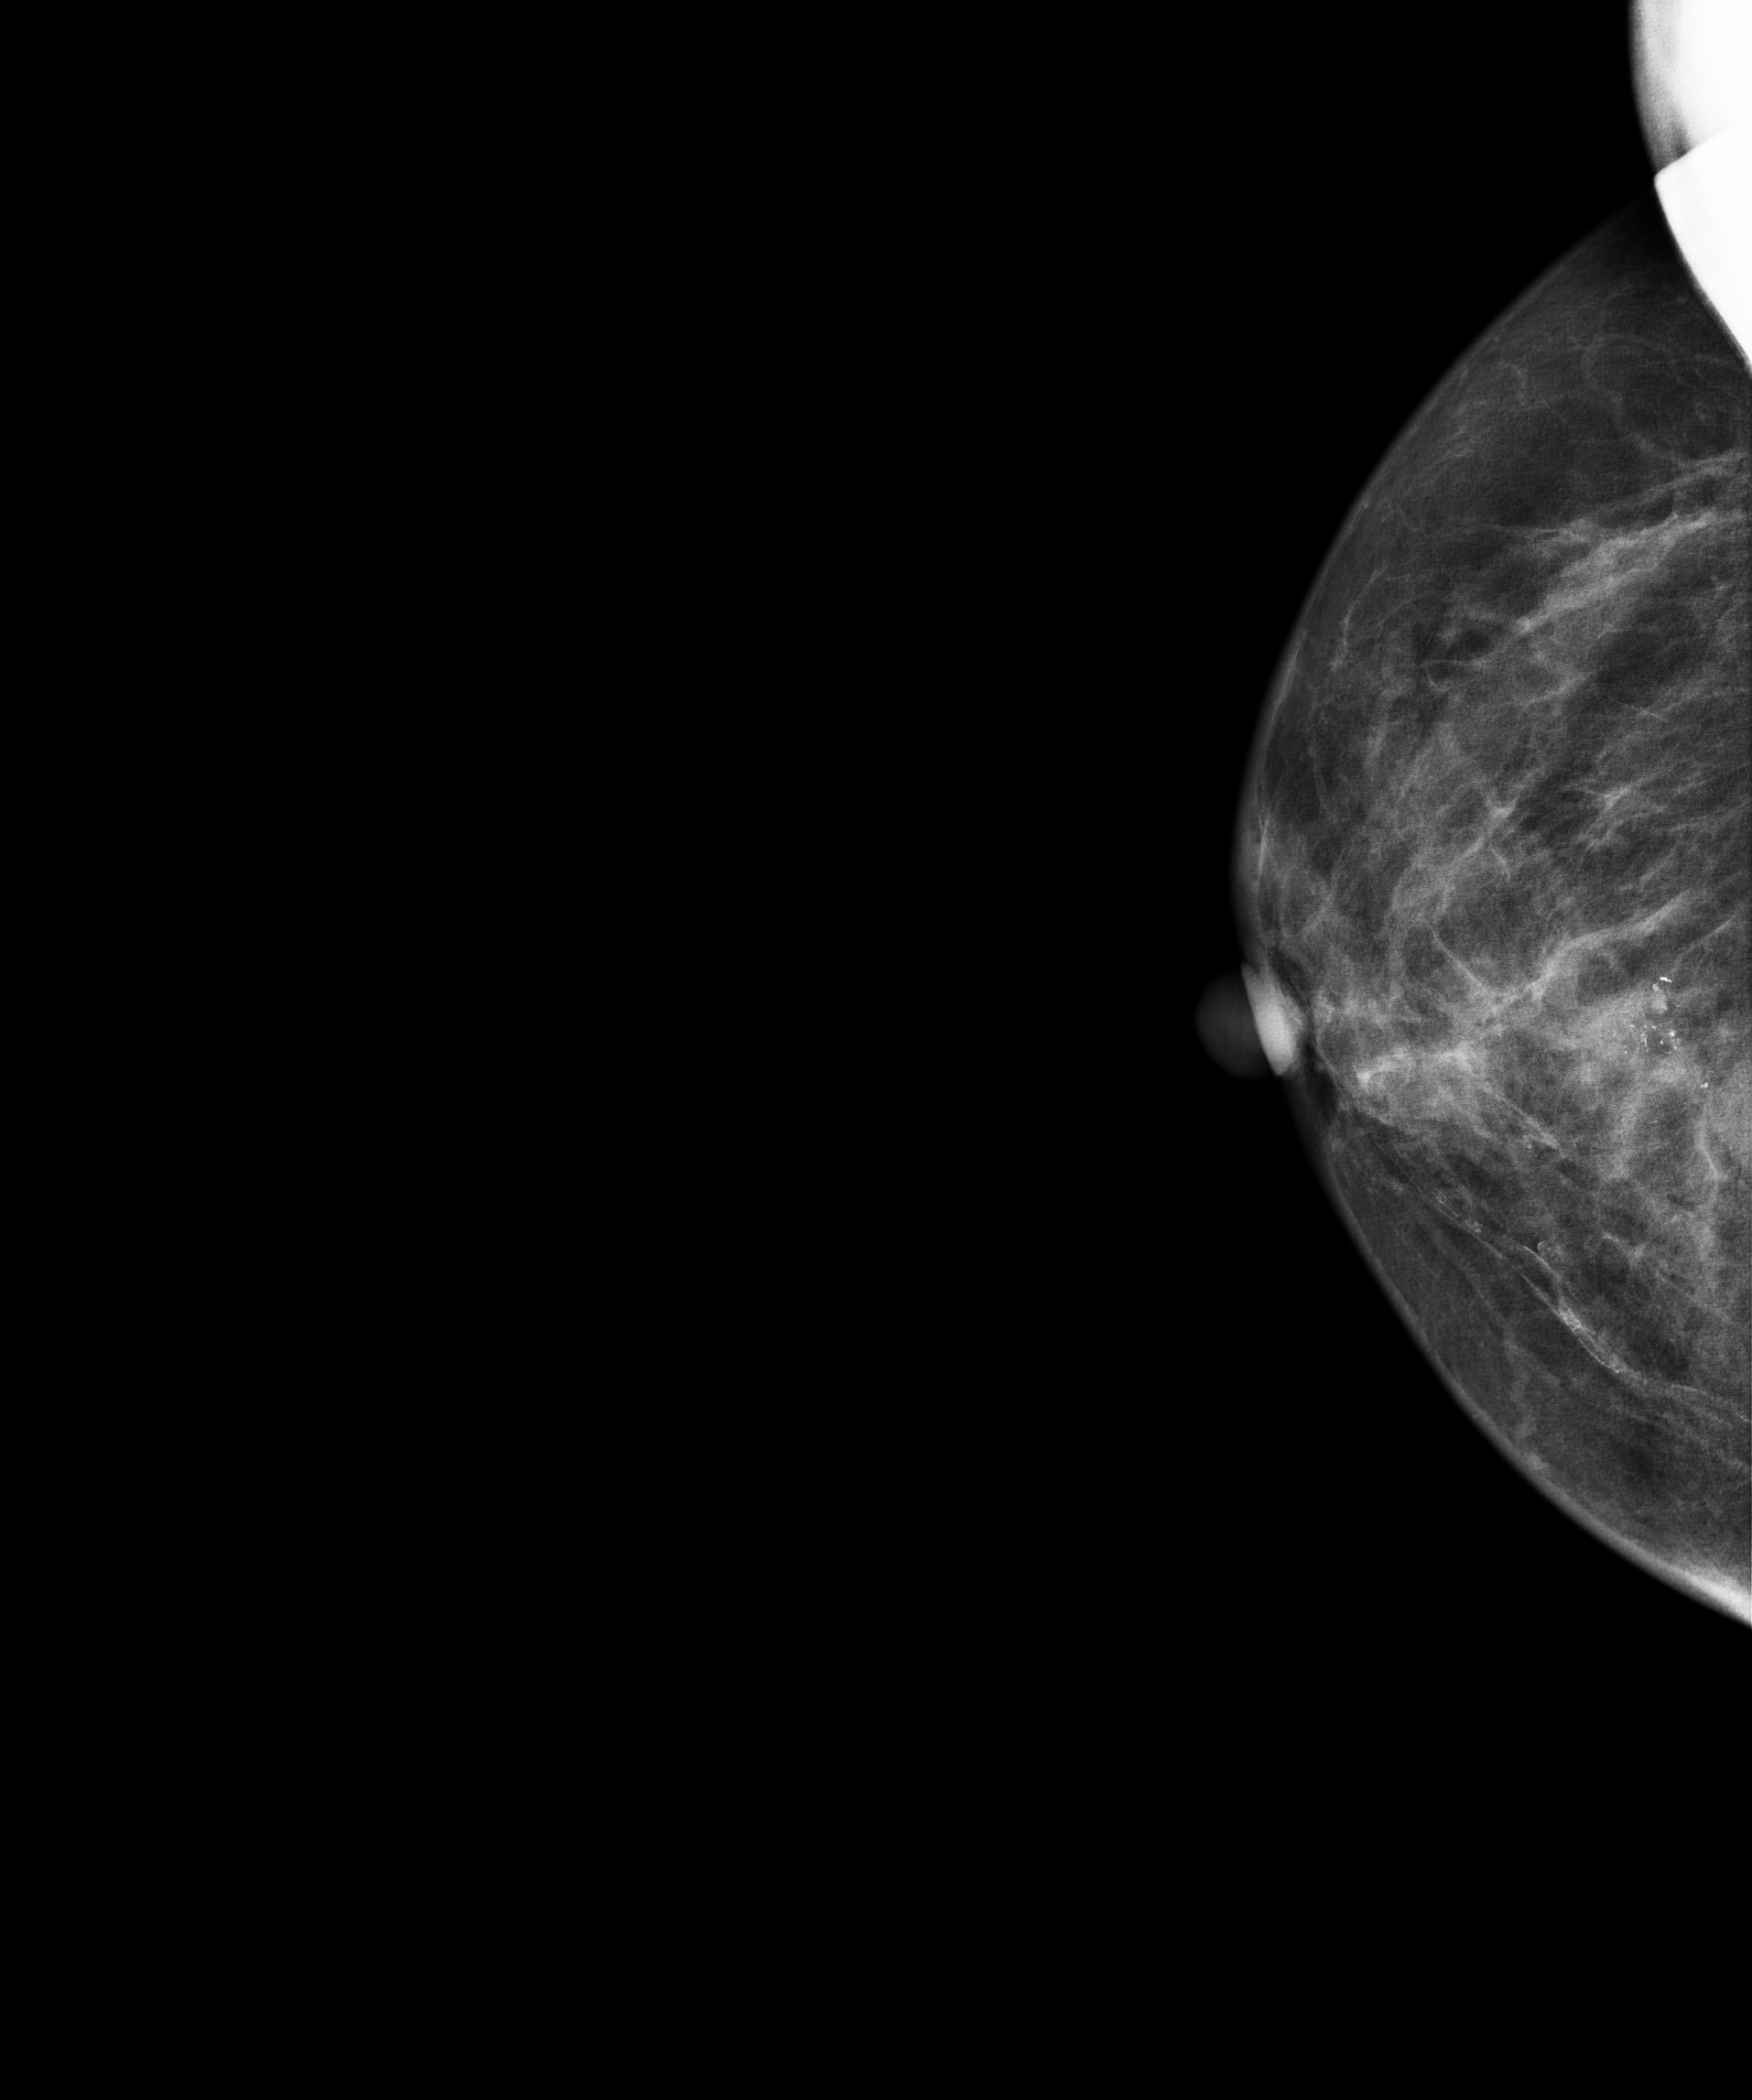
Digital mammography. Right breast, cranio-caudal projection. Patient age 69.
This breast has calcifications, biopsy-confirmed malignant.